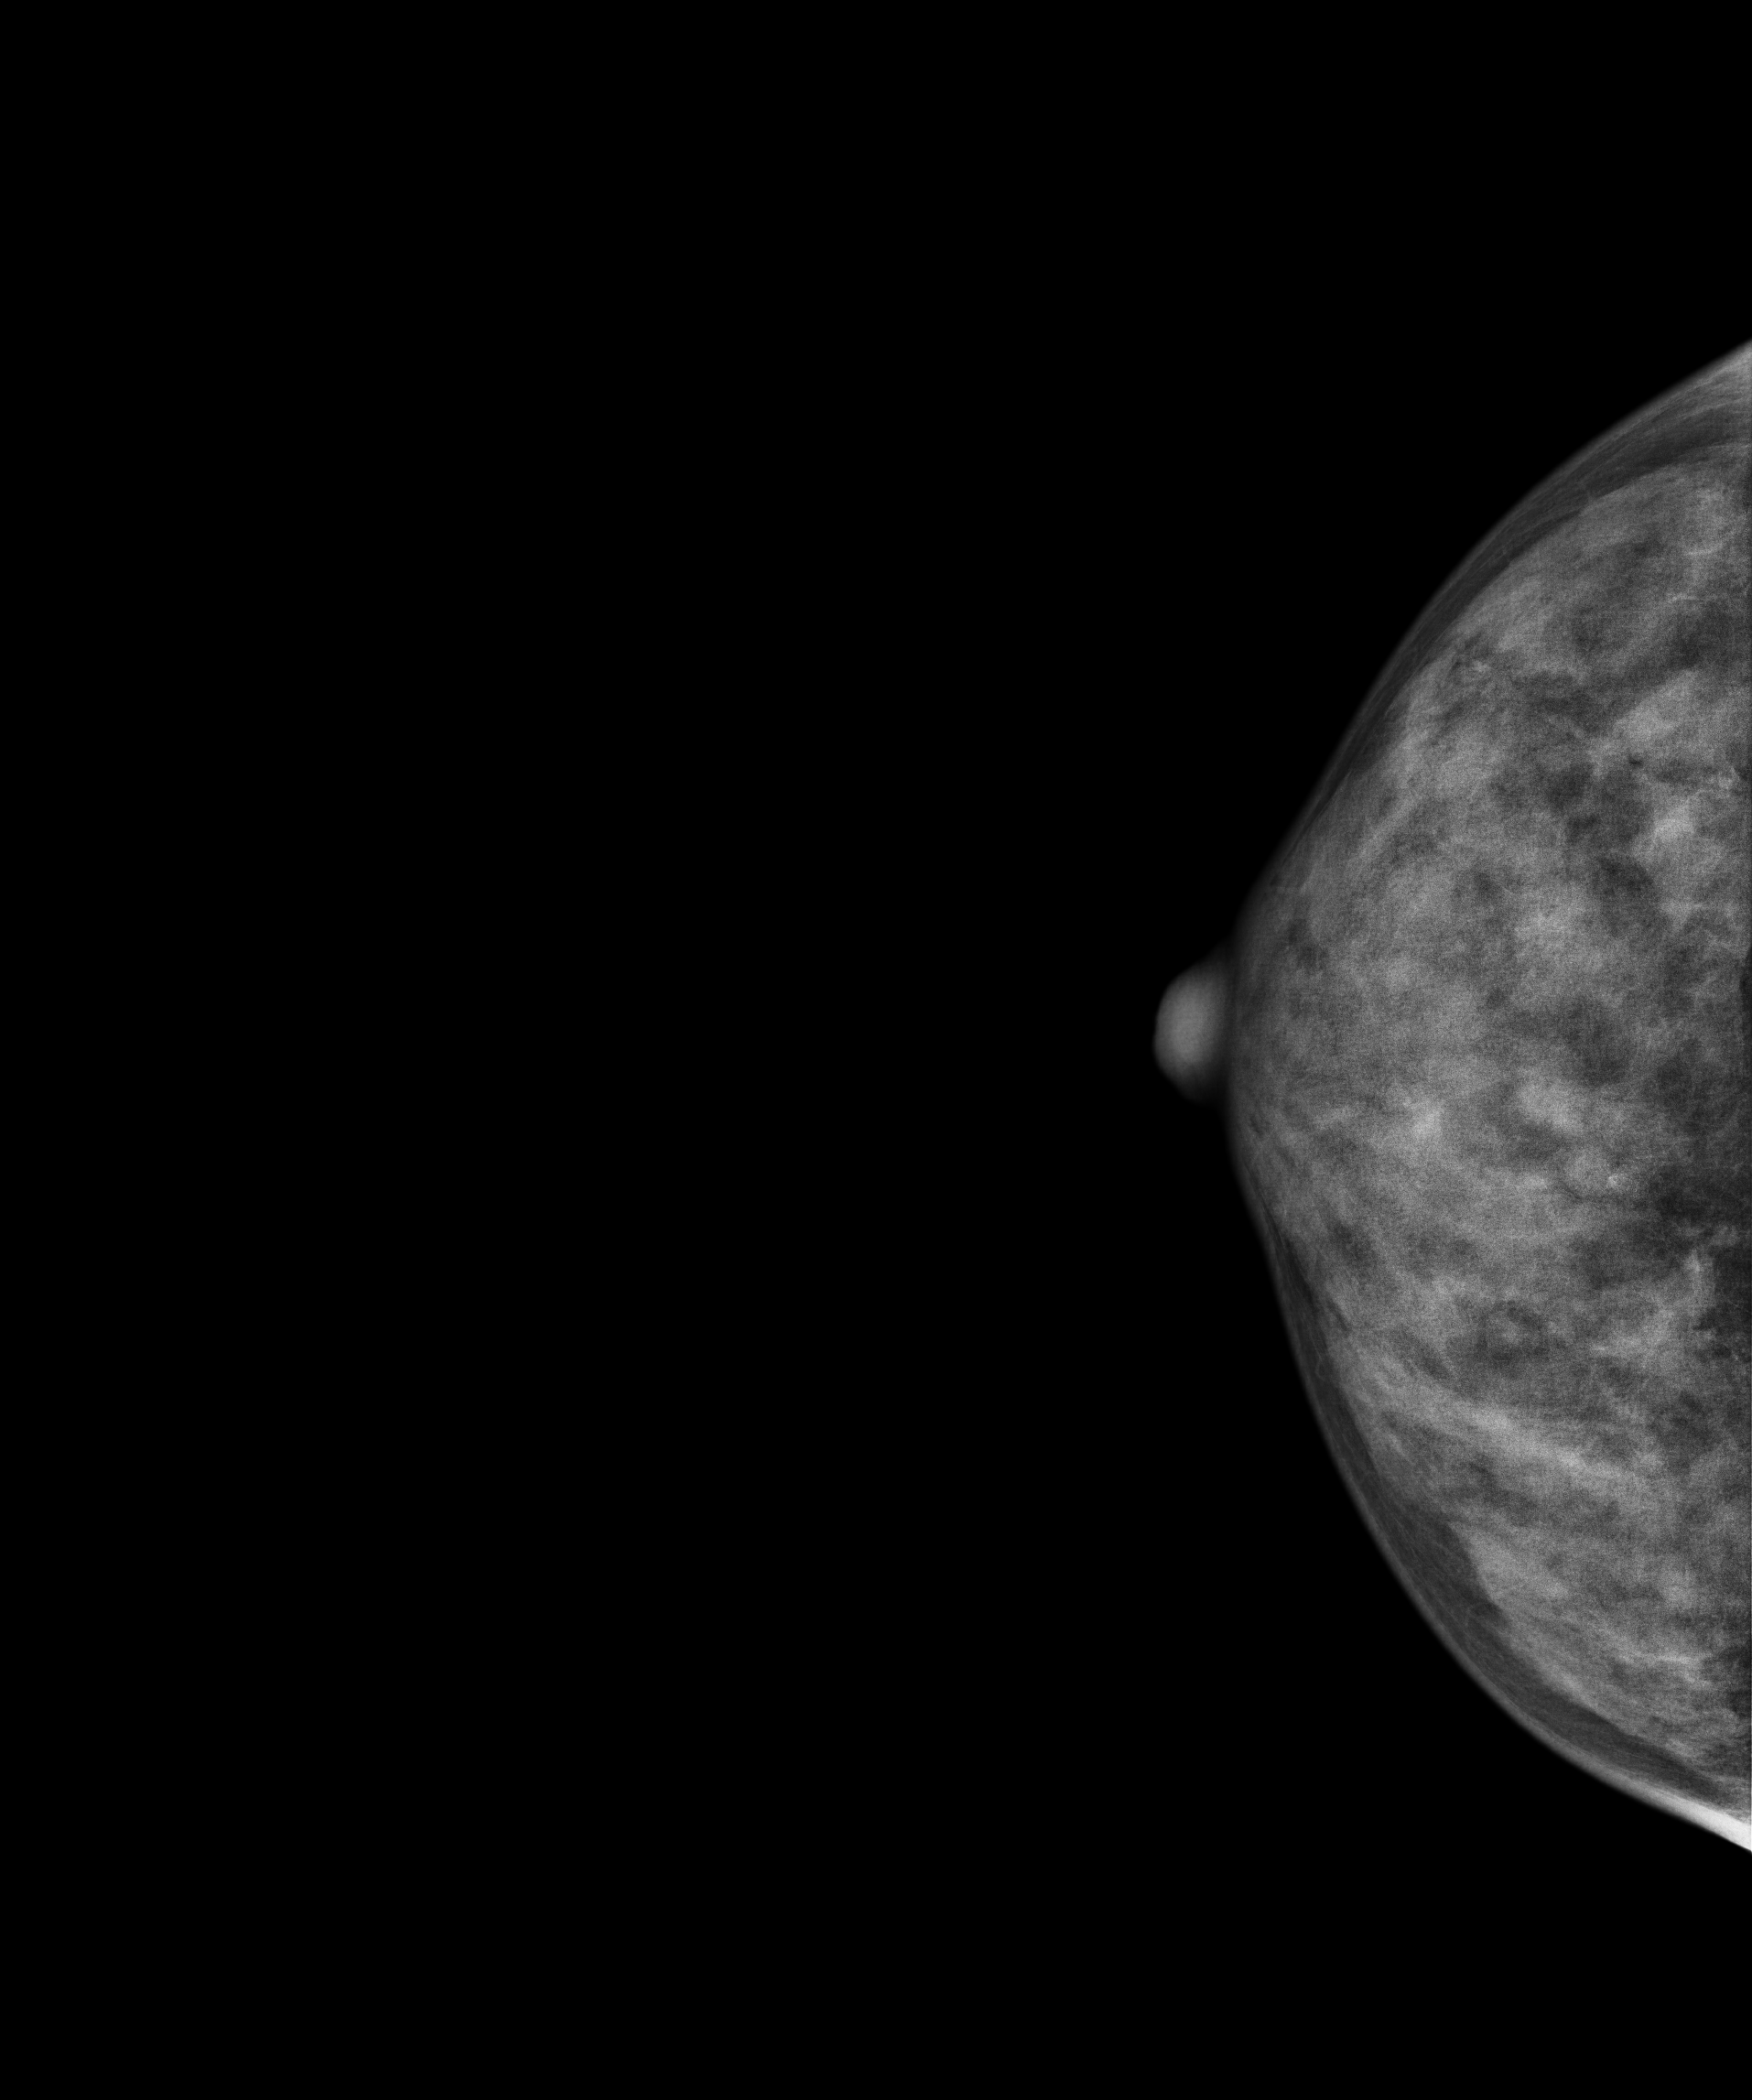
CC mammogram of the right breast. 51 y/o patient.
Contralateral breast — no documented abnormality on this side.